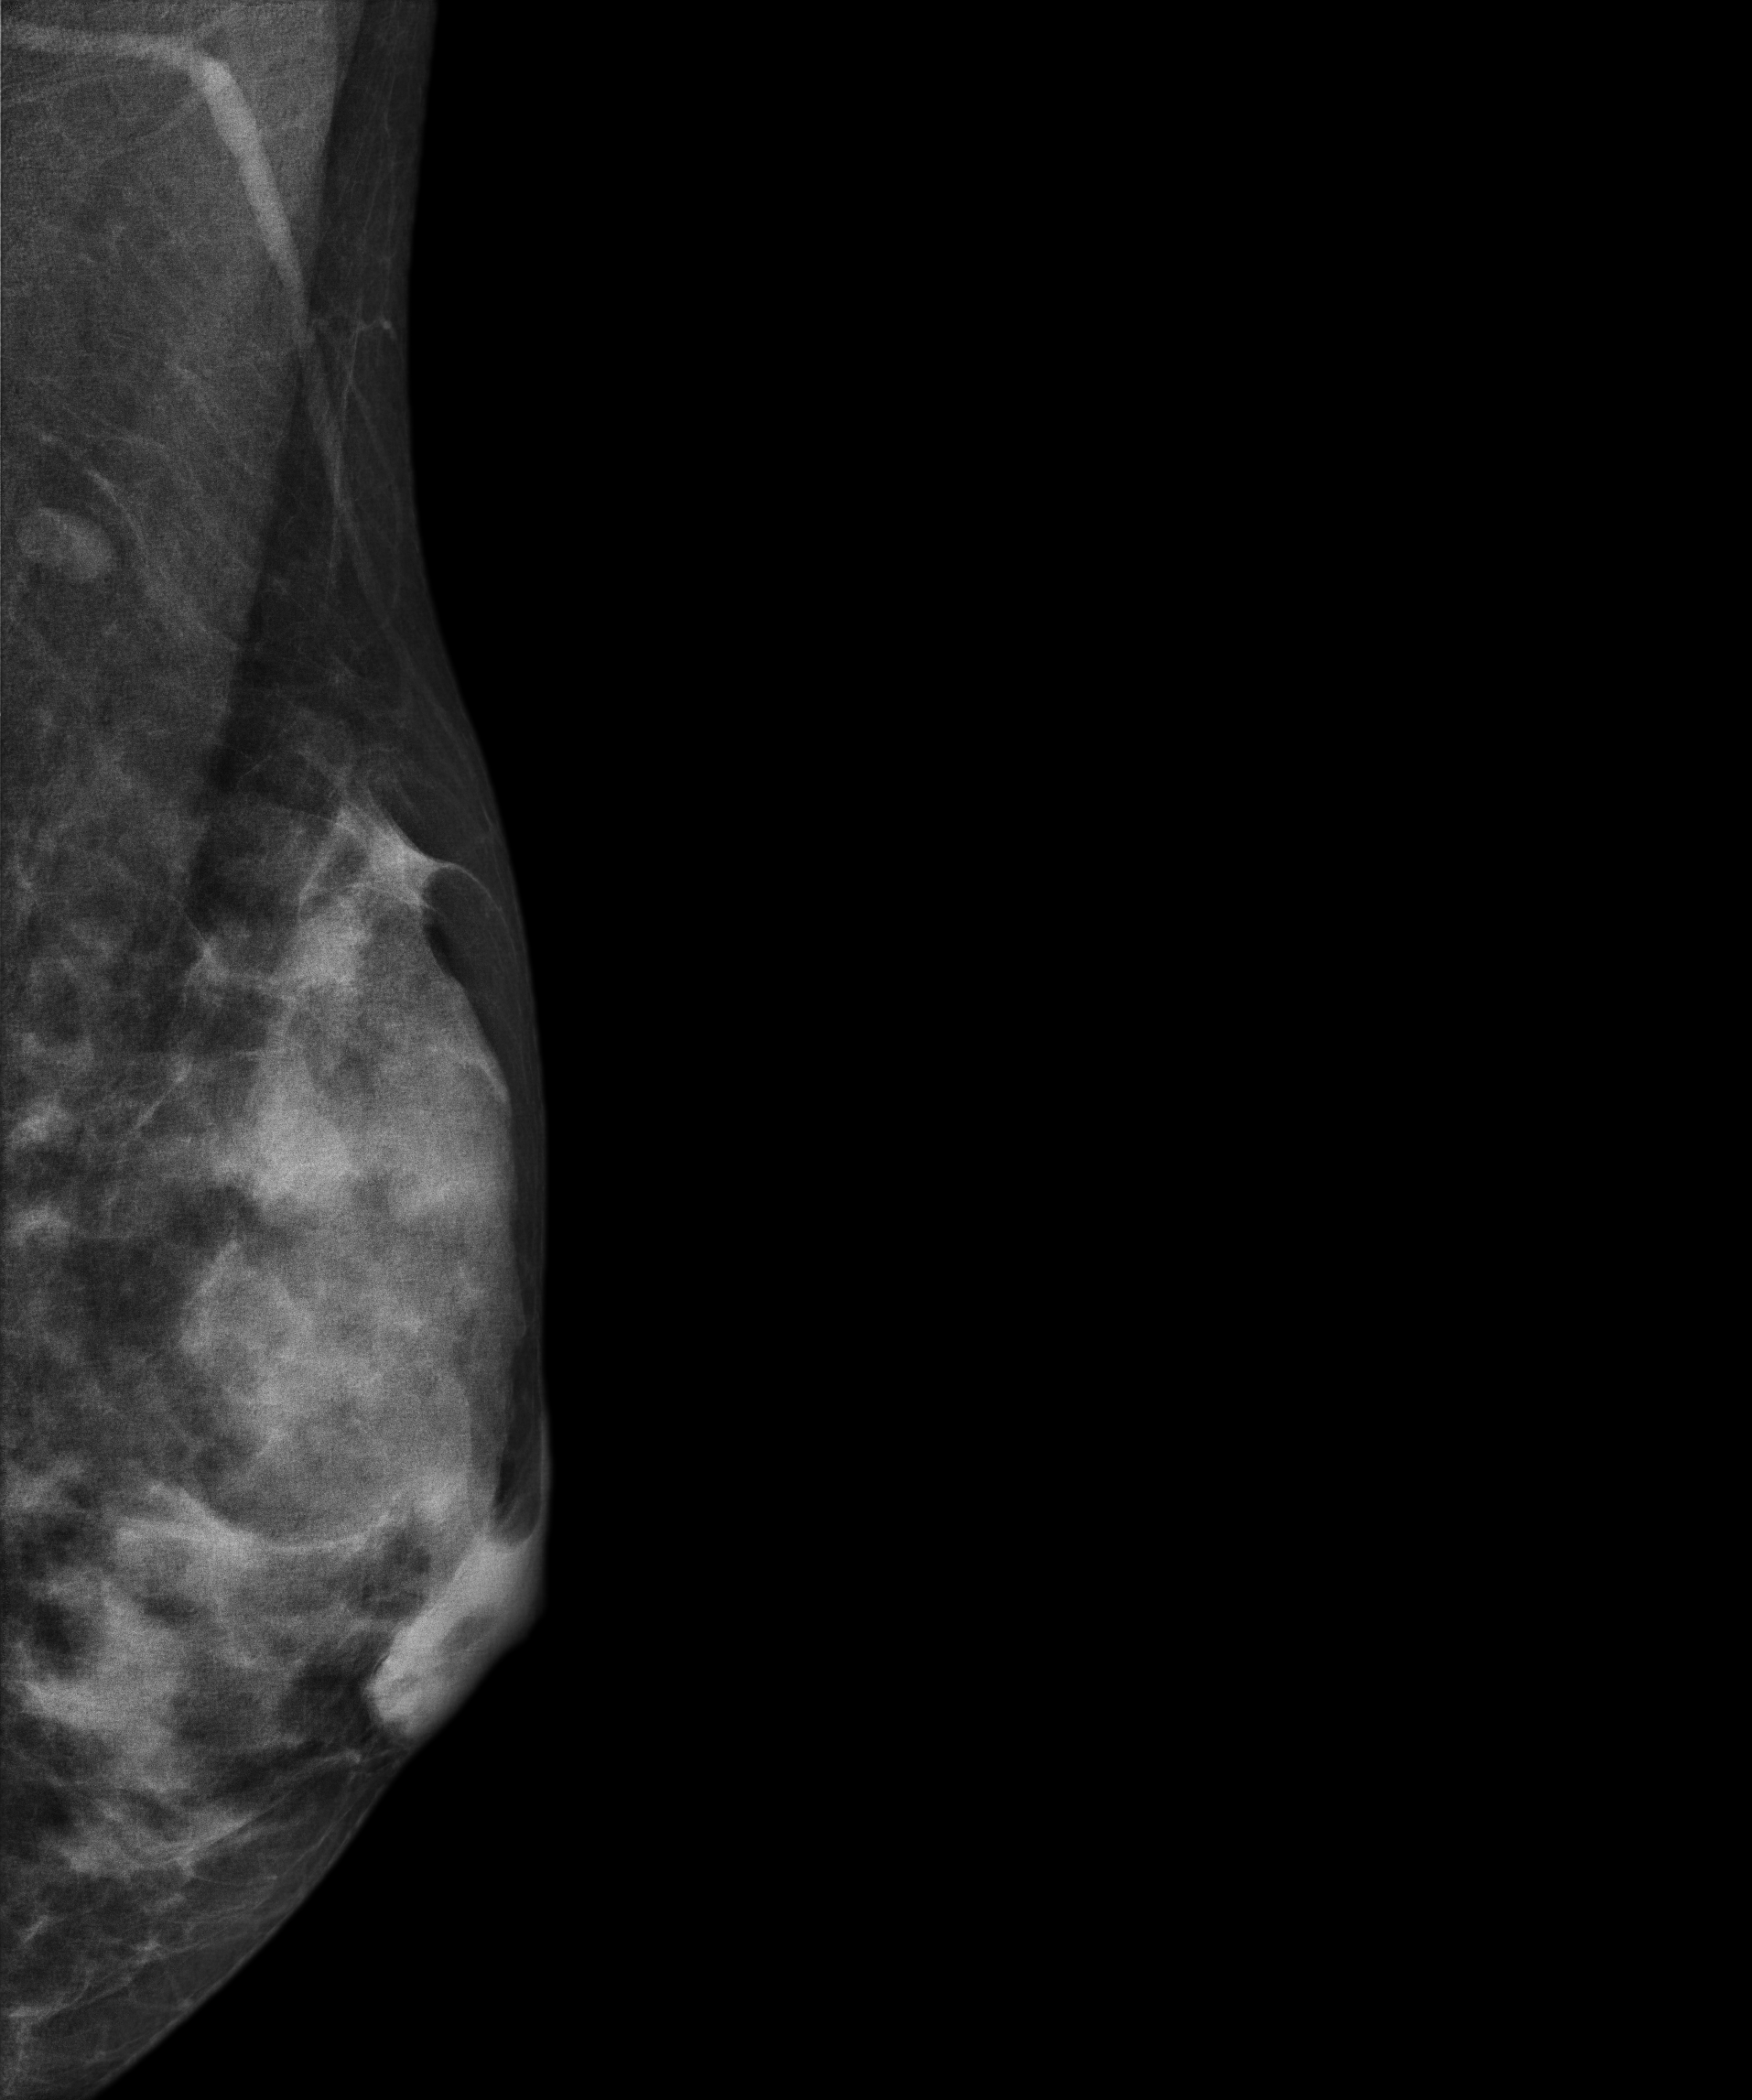
MLO mammogram of the left breast. Patient age 28.
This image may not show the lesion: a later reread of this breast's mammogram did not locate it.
This breast has a mass, pathology-confirmed benign.